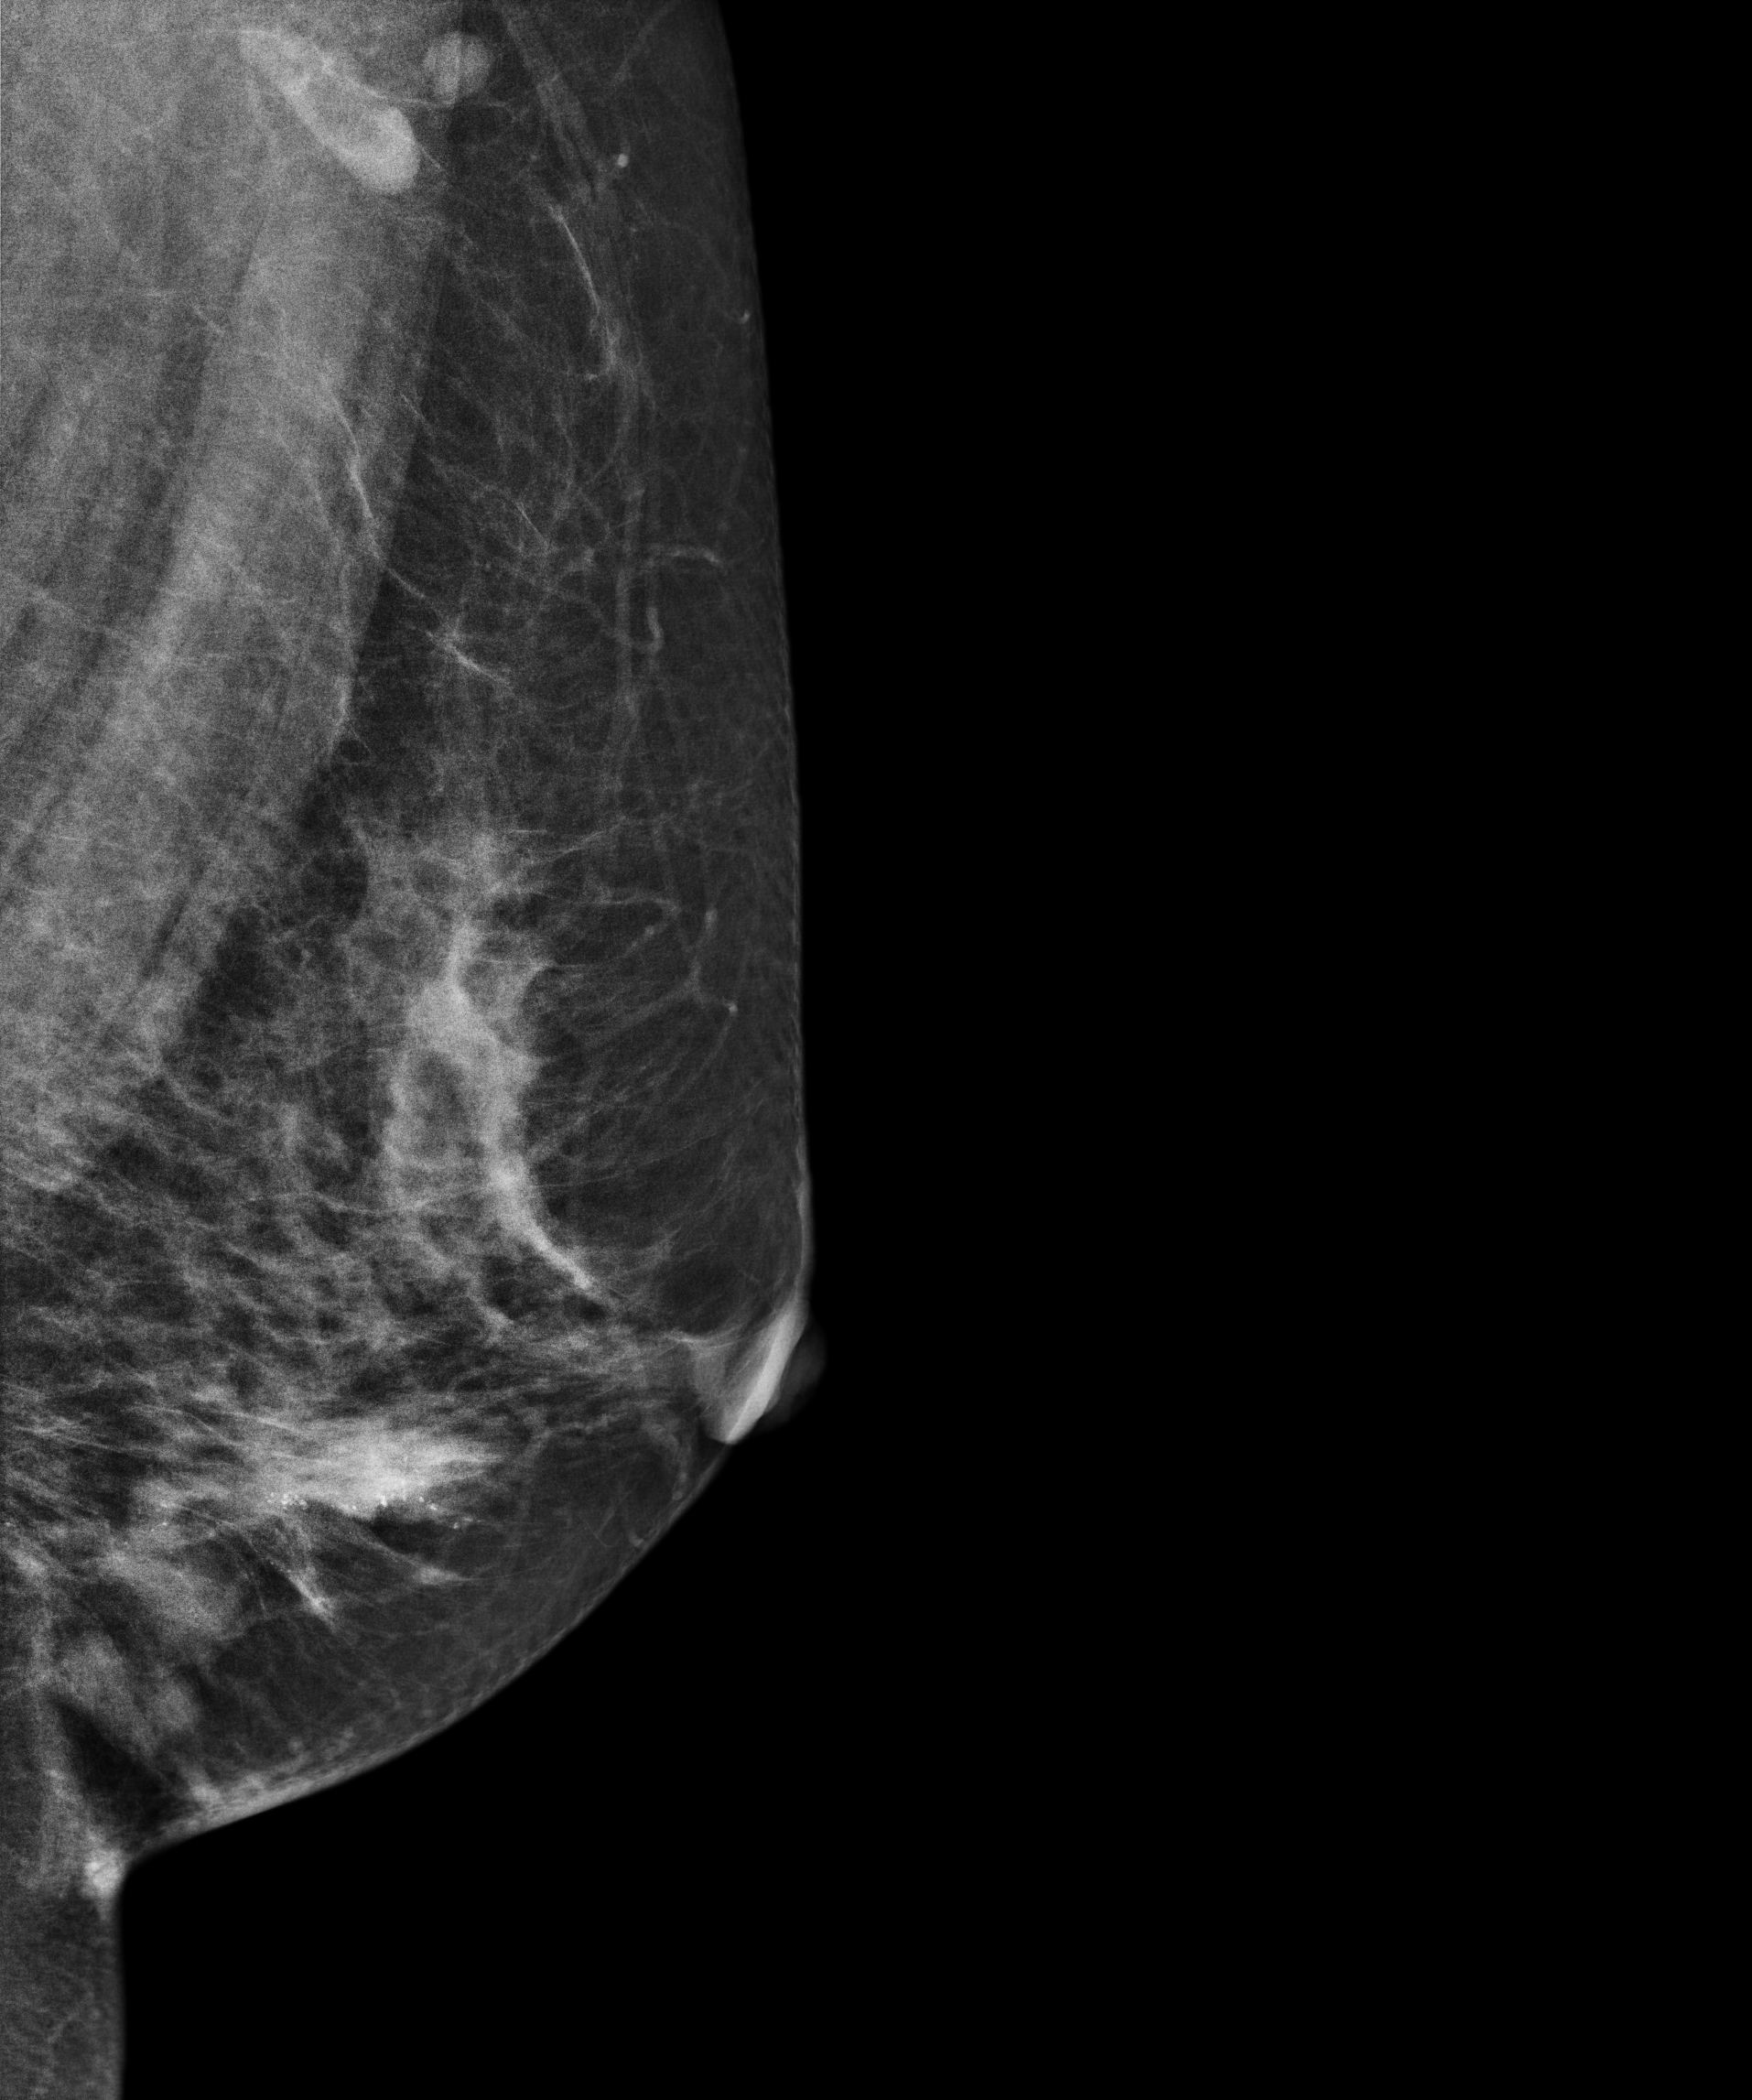
Digital mammography. Left breast, medio-lateral oblique projection. 54-year-old patient.
This breast has a mass and calcifications, histologically confirmed malignant. Molecular subtype: HER2-enriched.